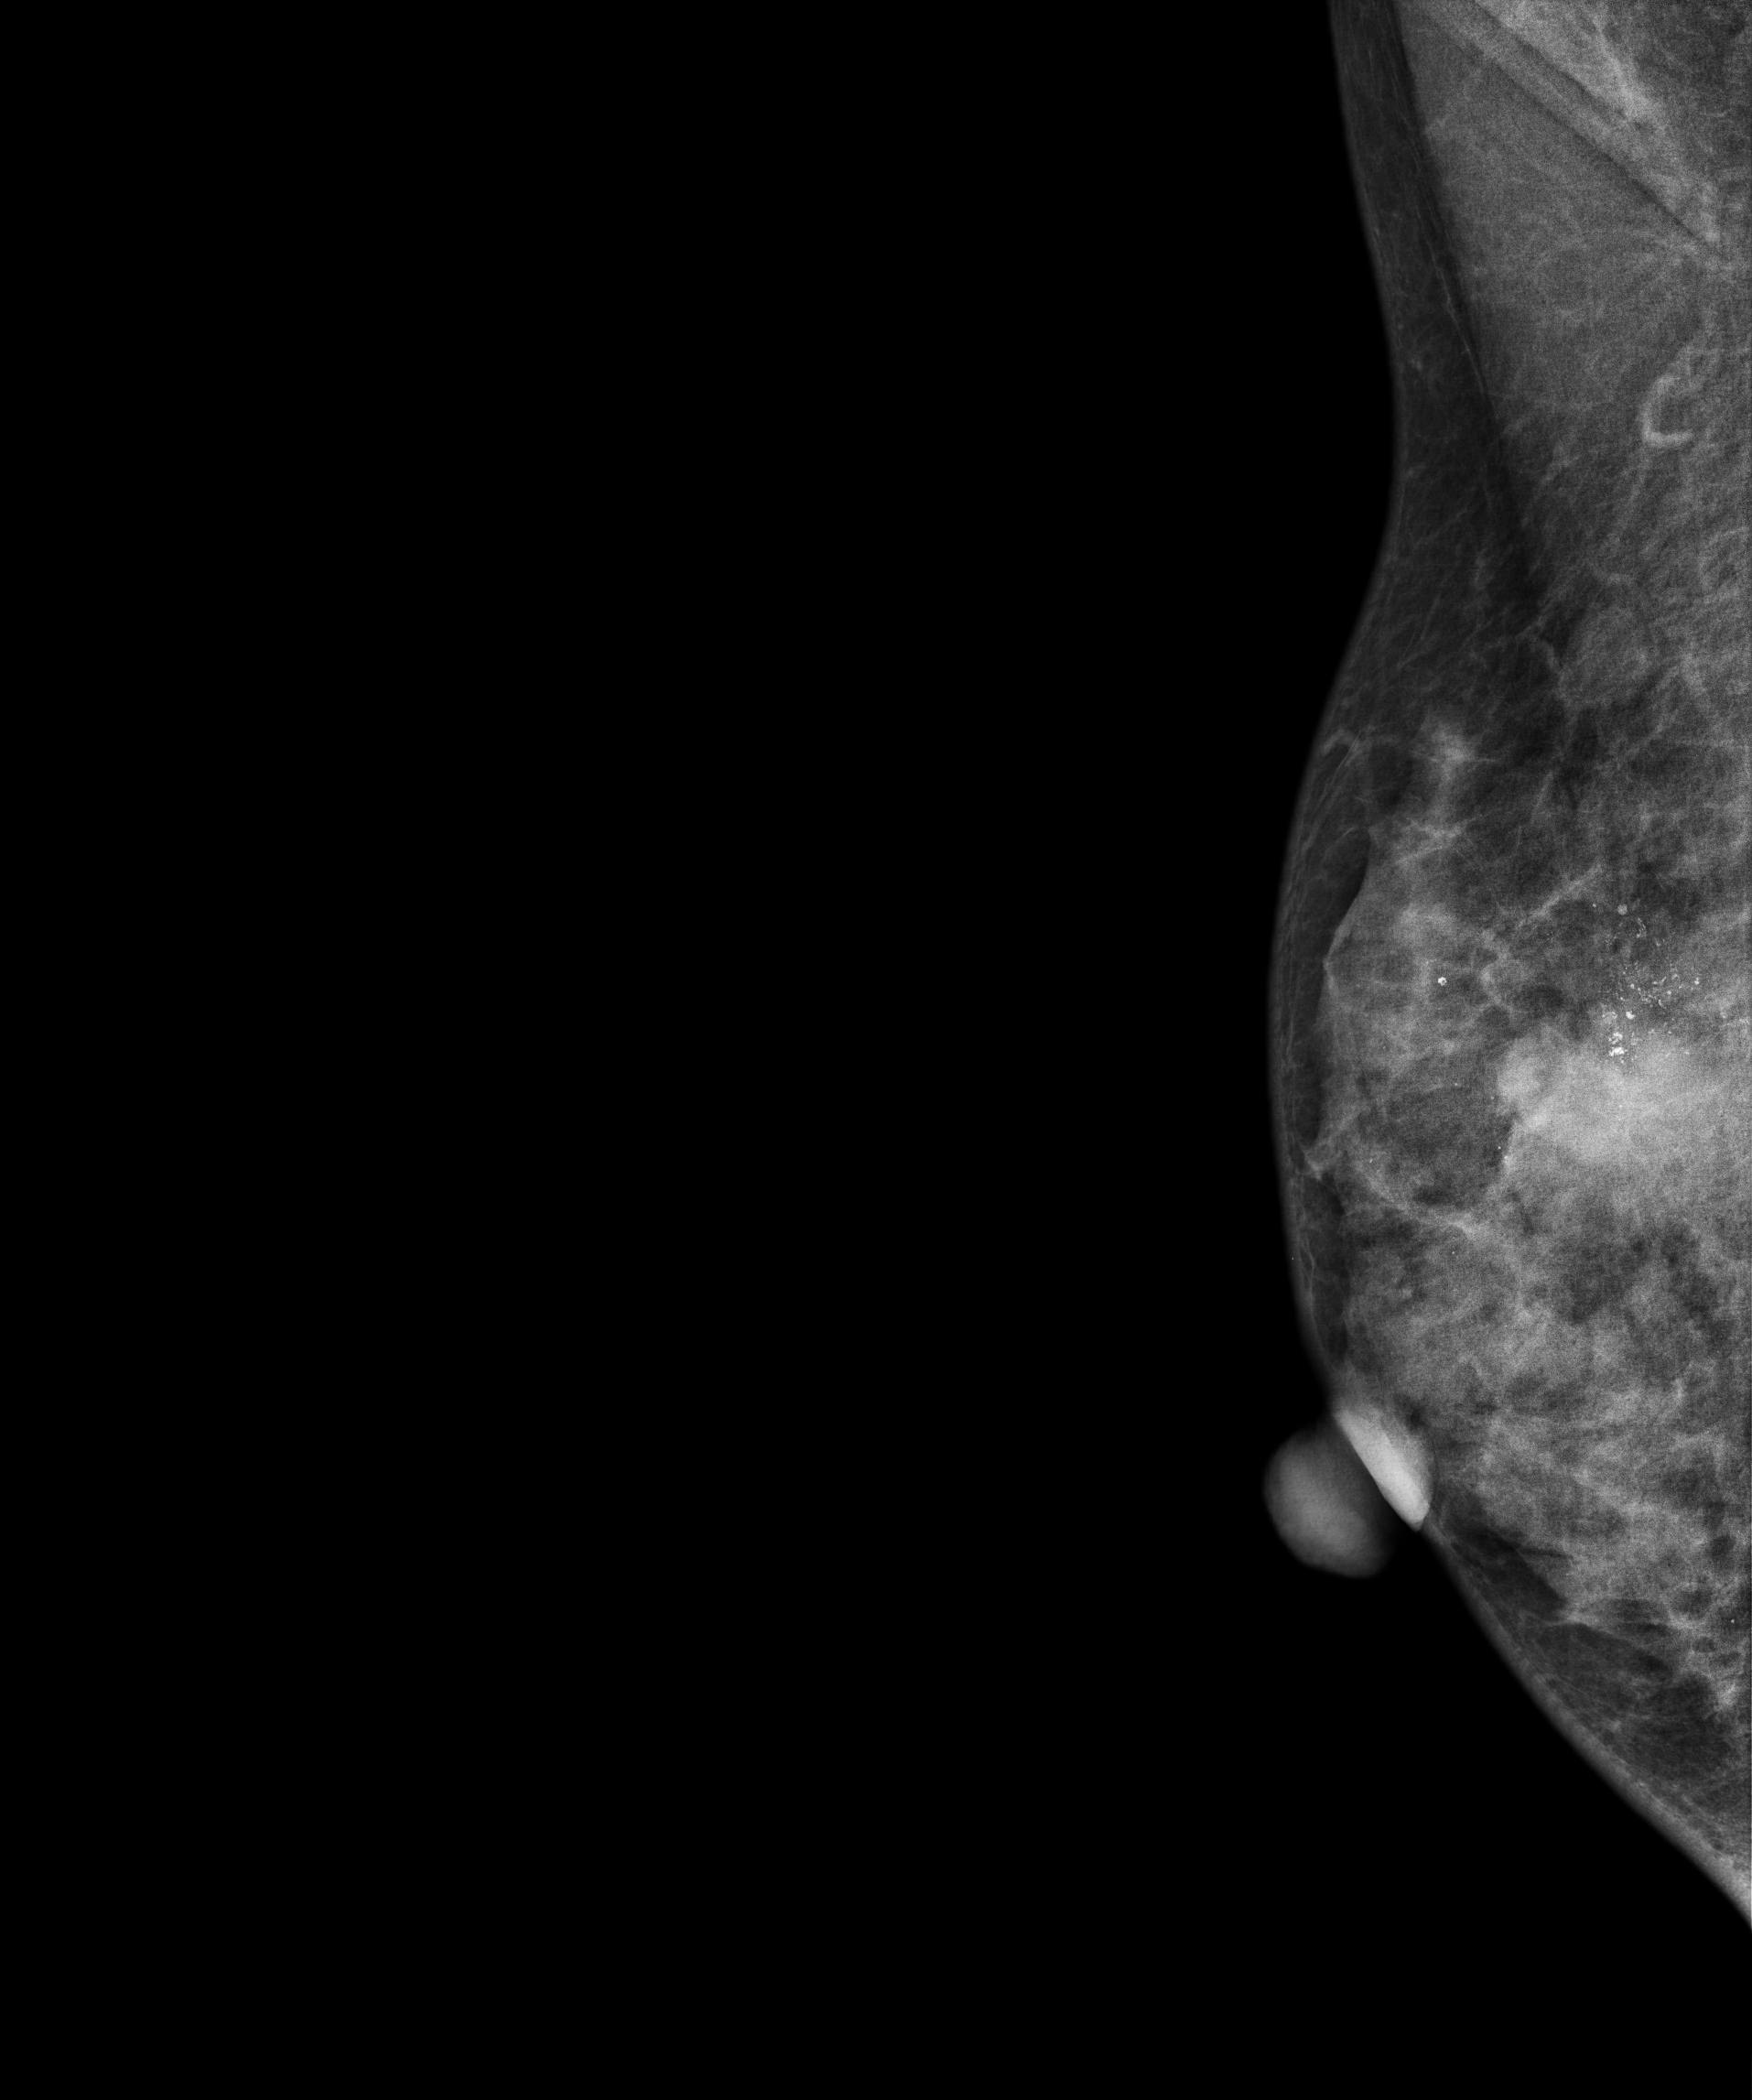
Mammogram — right MLO. Patient age 49.
This breast has a mass and calcifications, histologically confirmed malignant. Molecular subtype: luminal B.